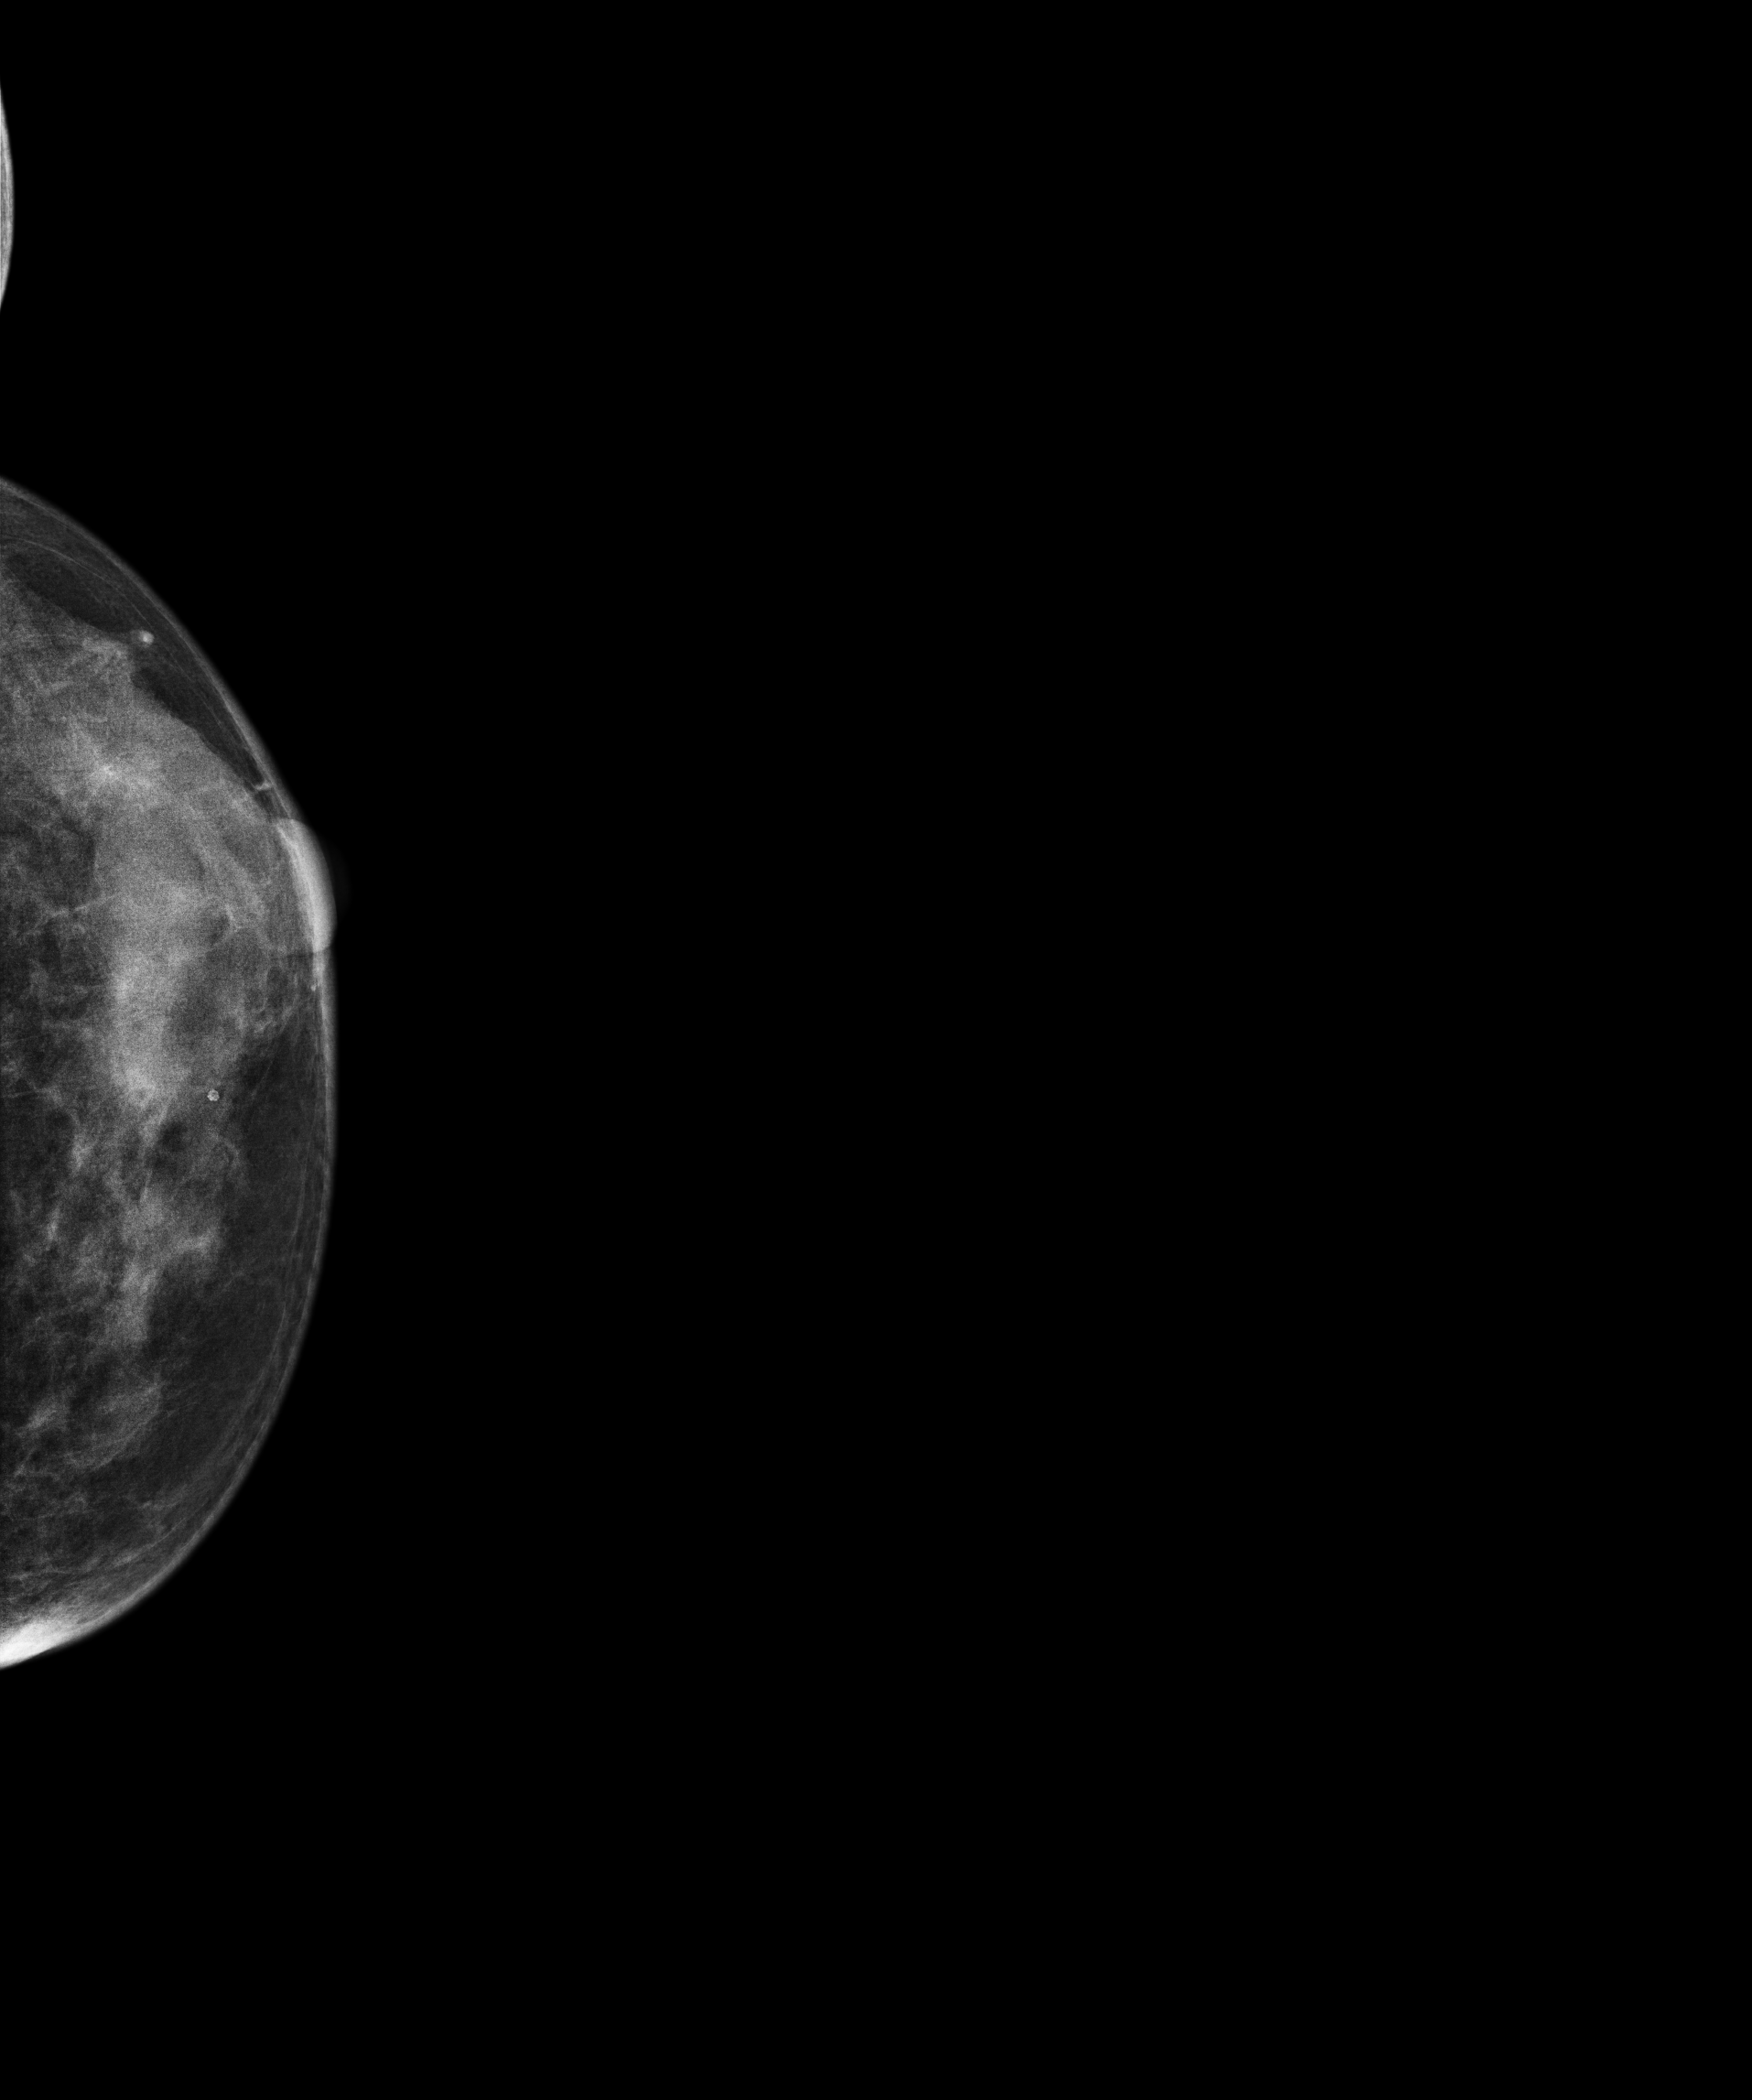
Digital mammography. Left breast, CC projection. 44-year-old patient.
Contralateral breast — no documented abnormality on this side.